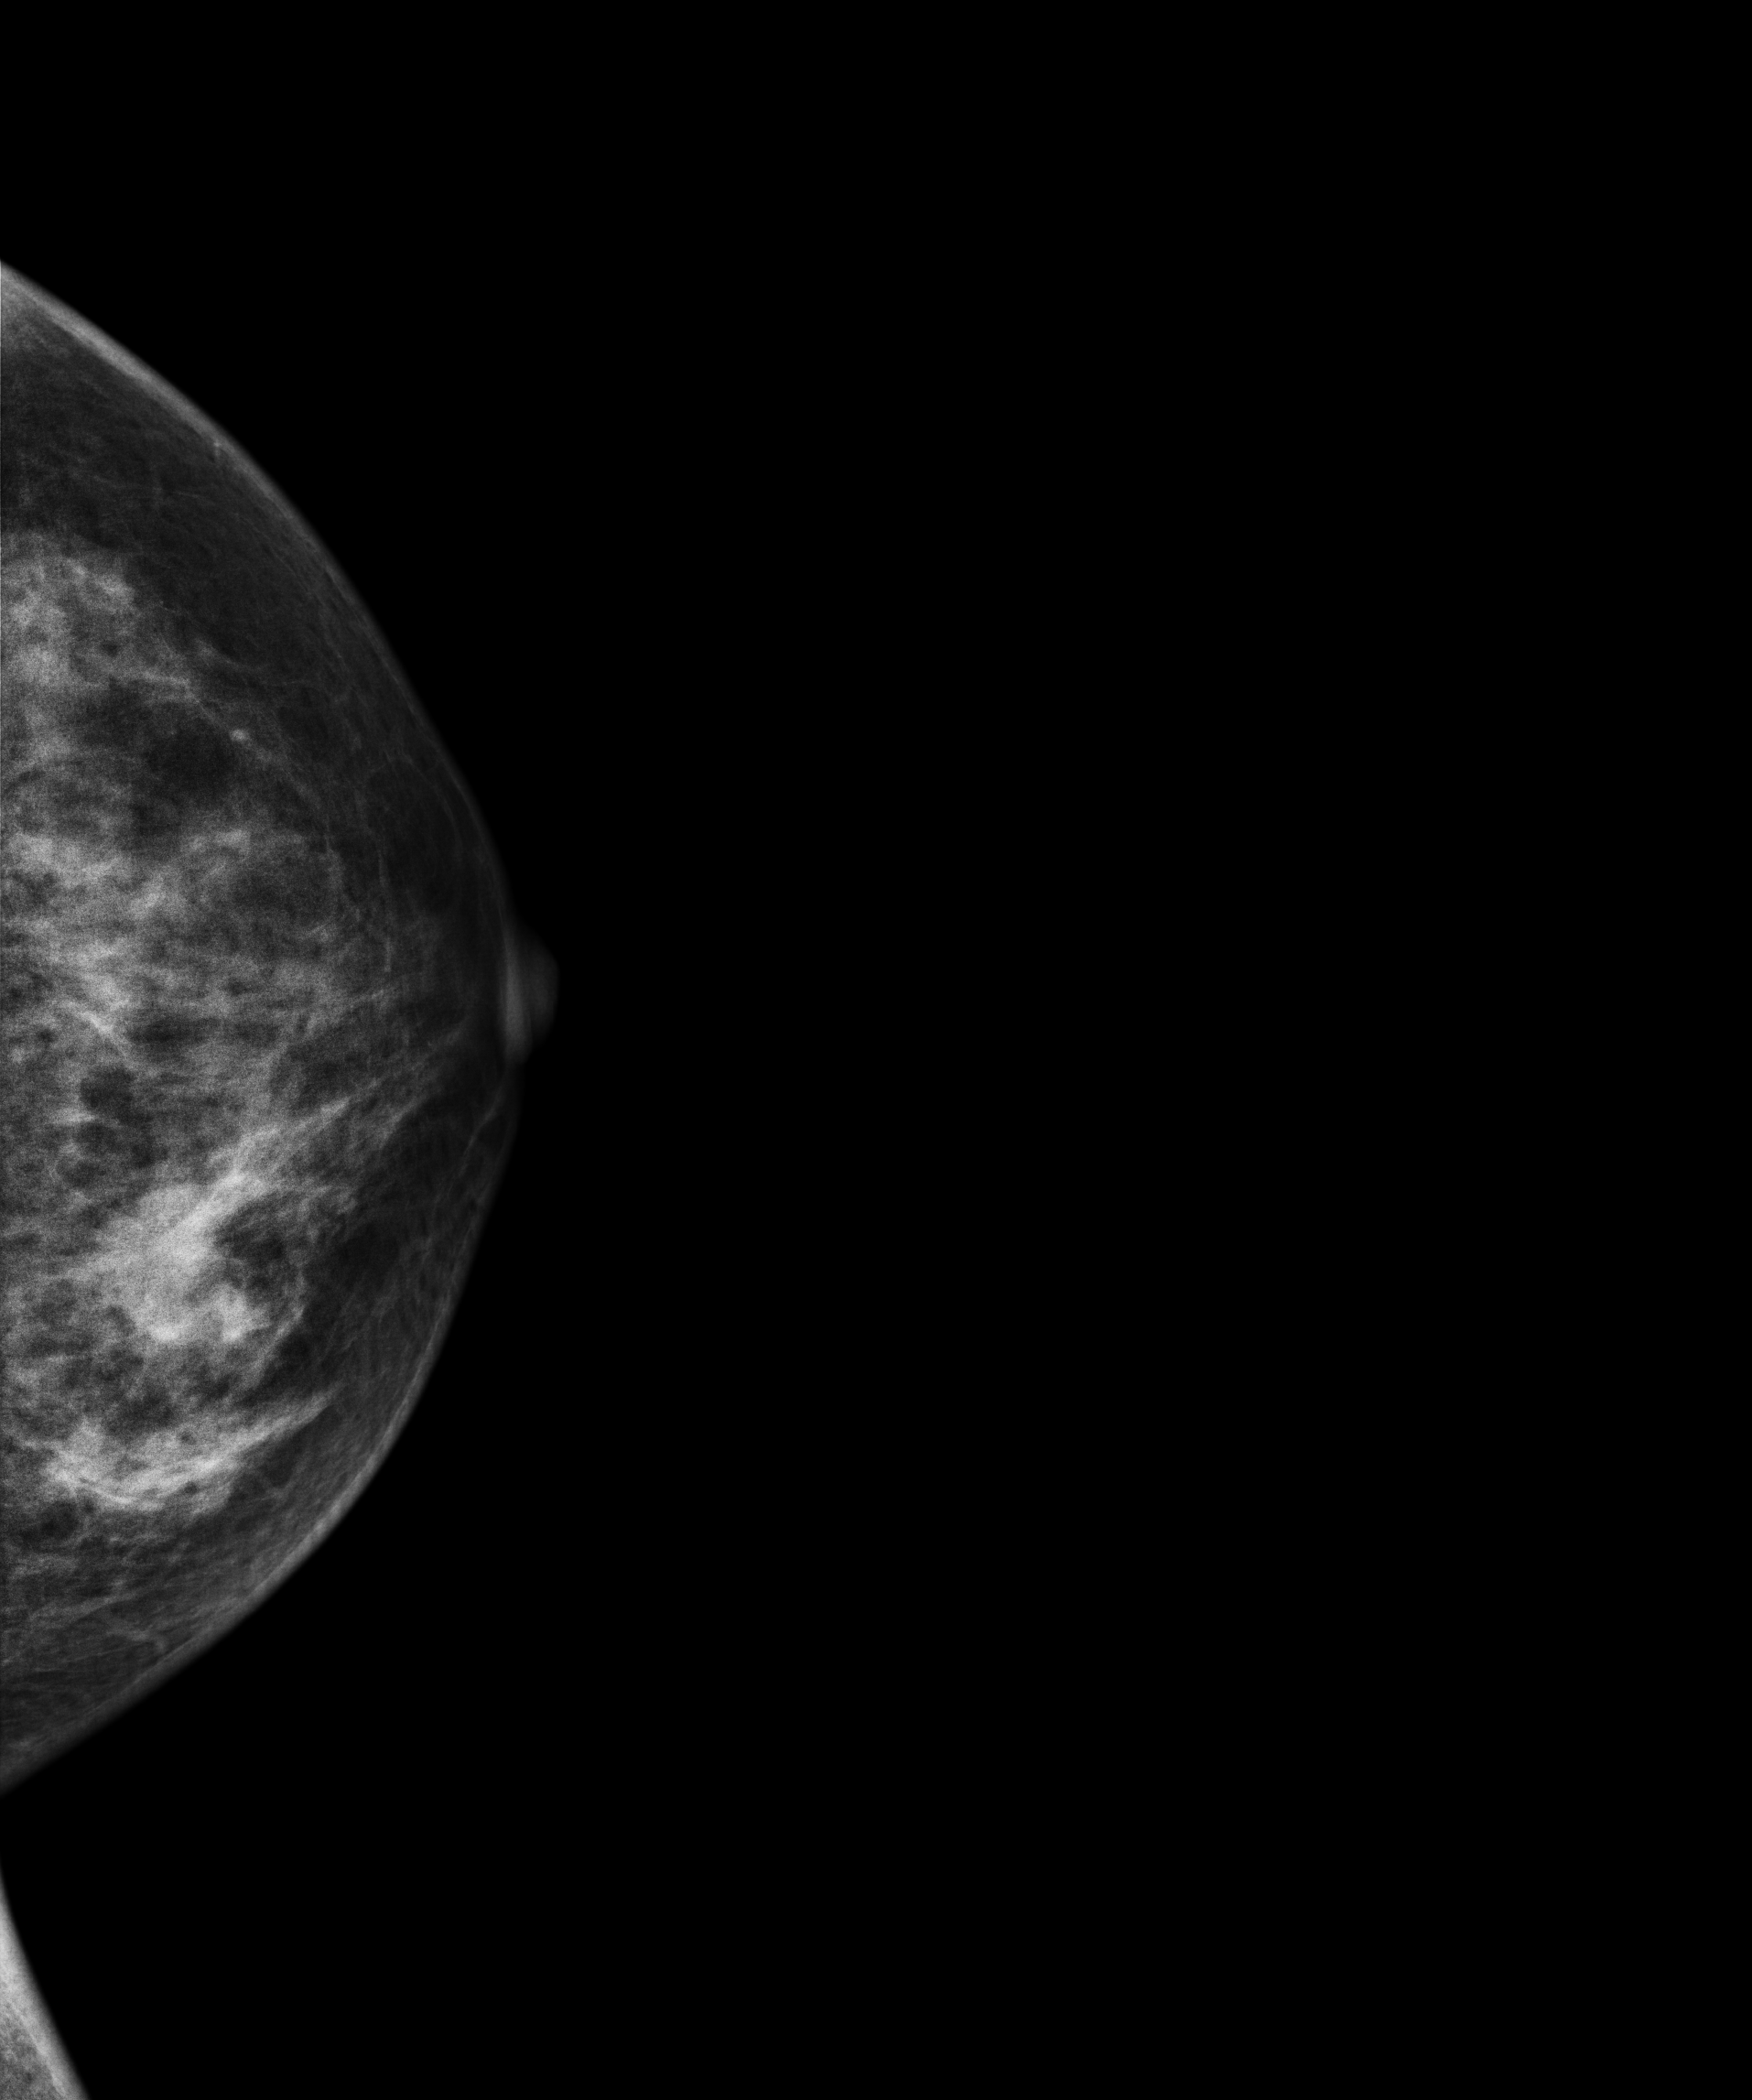
Mammogram — left CC. Patient age 50.
This breast has a mass, pathology-confirmed malignant. Molecular subtype: luminal B.